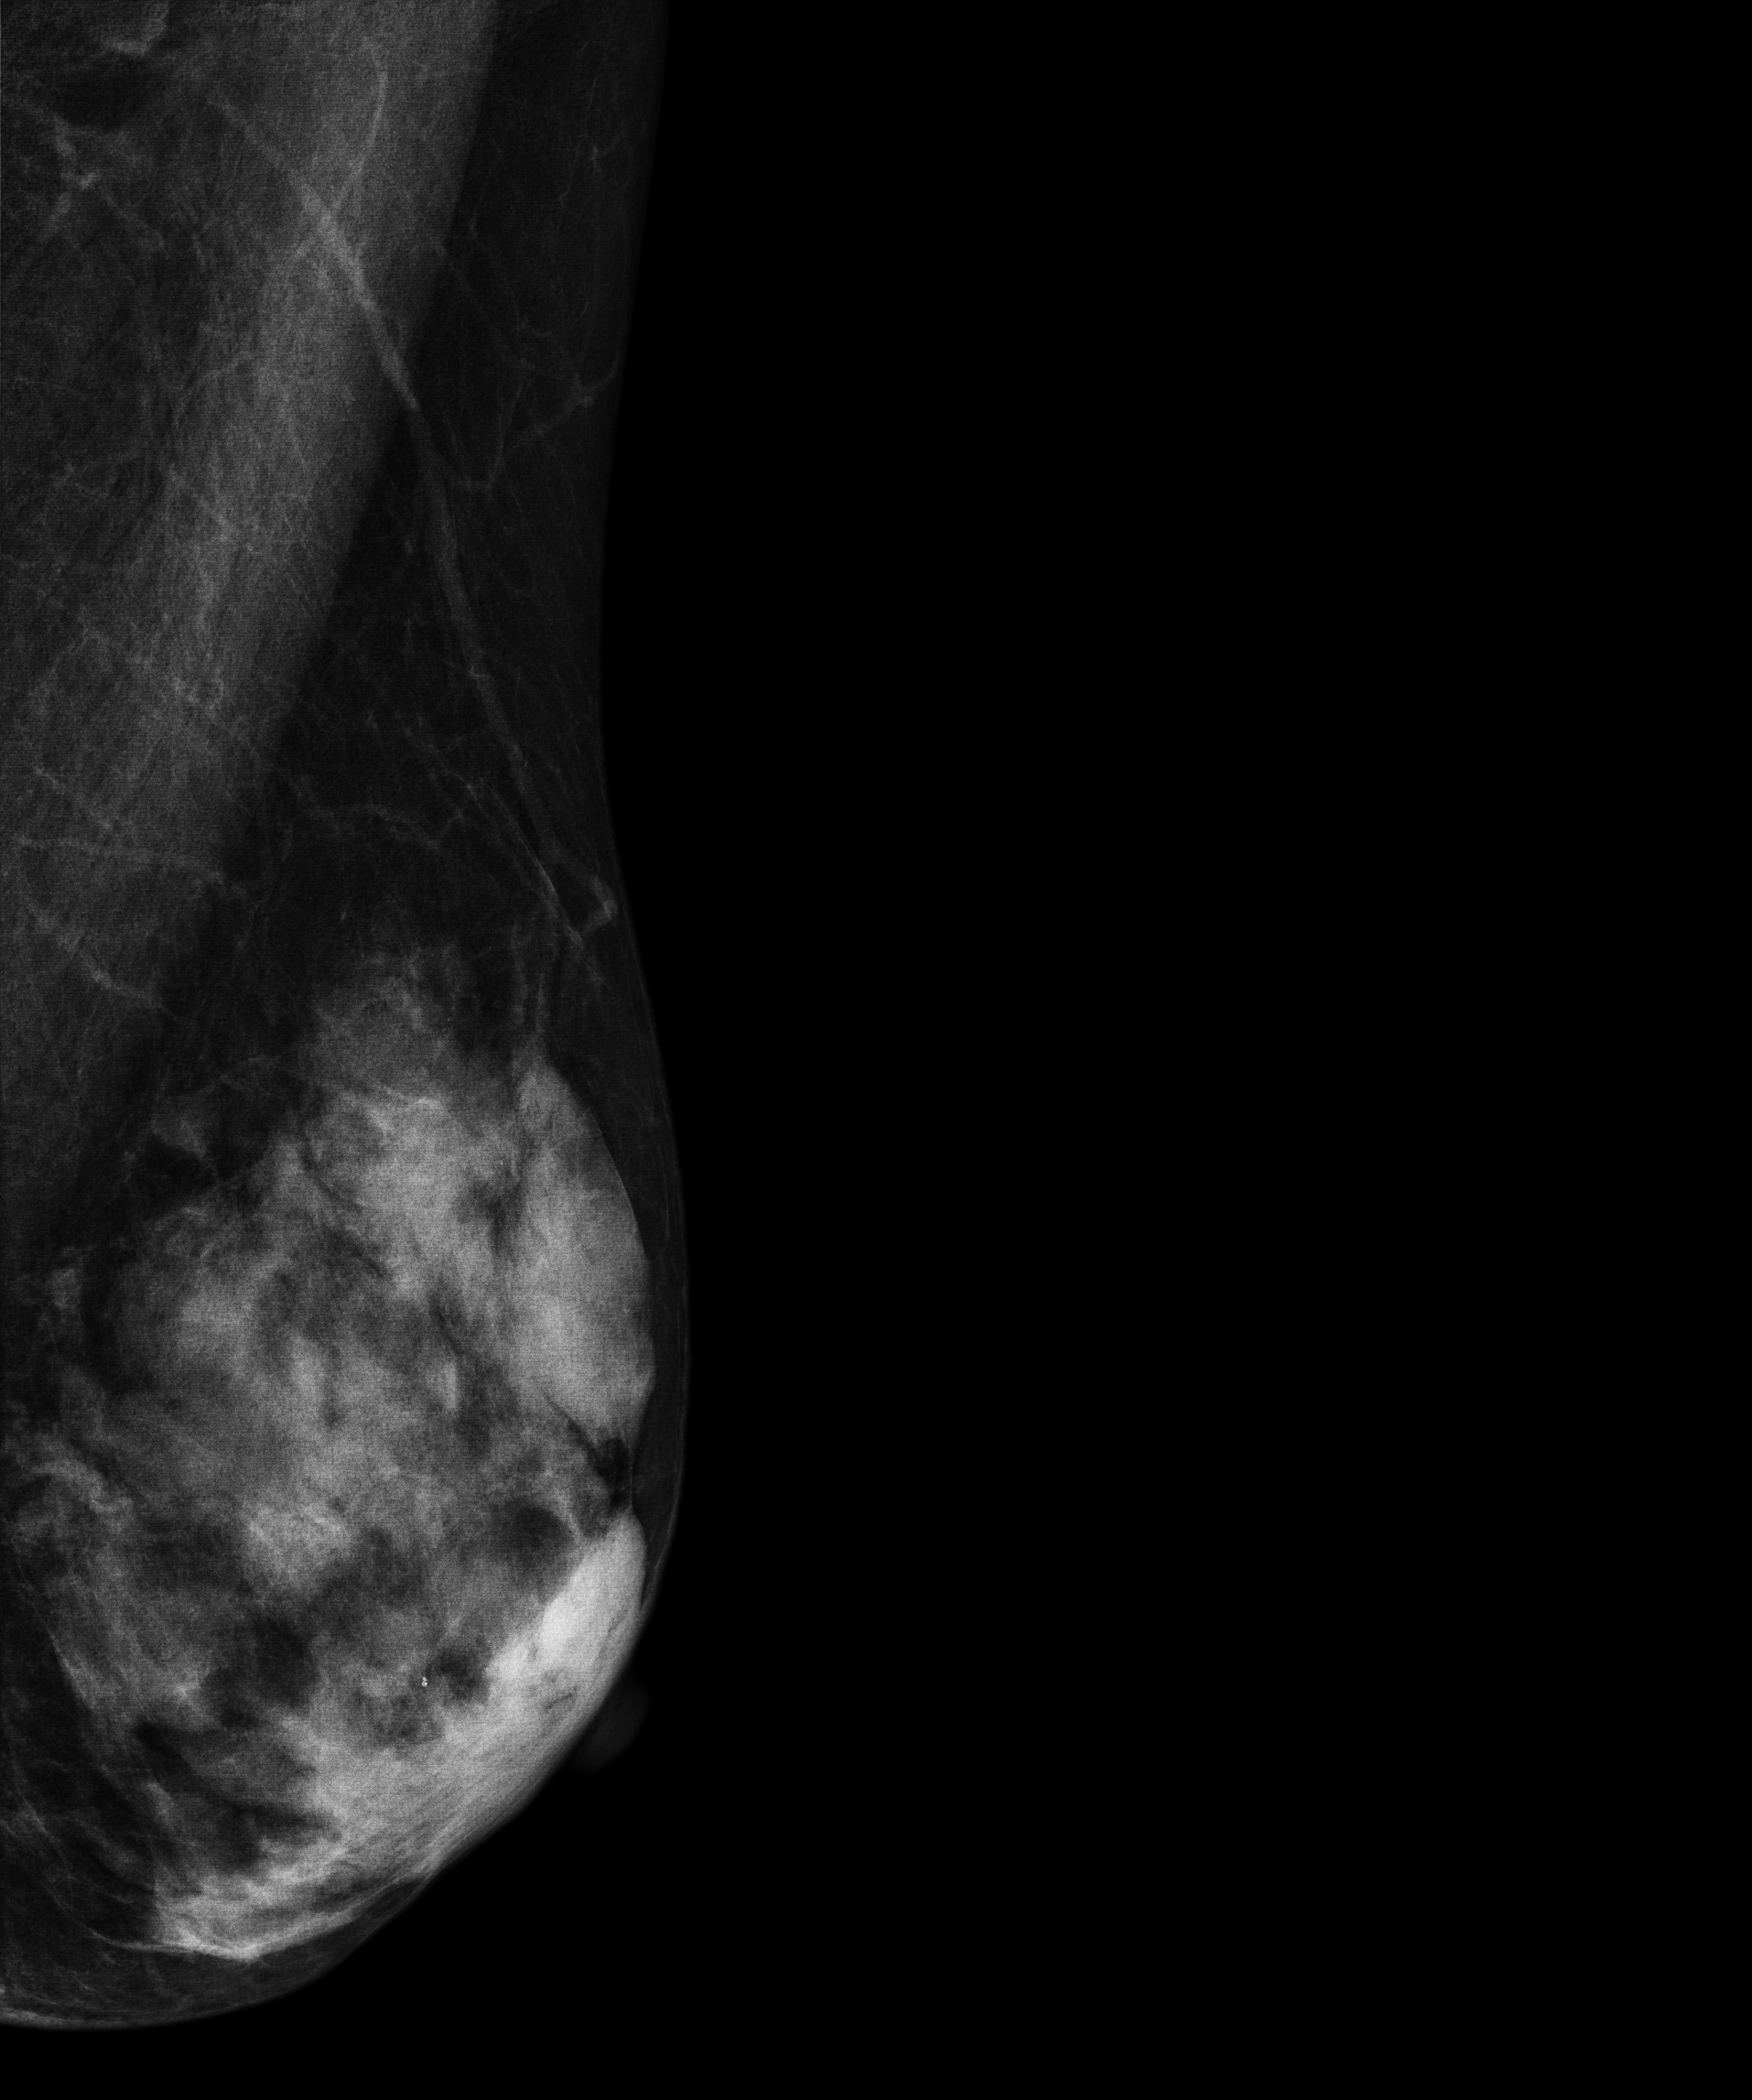
Left-breast mammogram, MLO. 60 y/o patient.
Contralateral breast — no documented abnormality on this side.